Mammogram, left breast, CC view. 48 y/o patient.
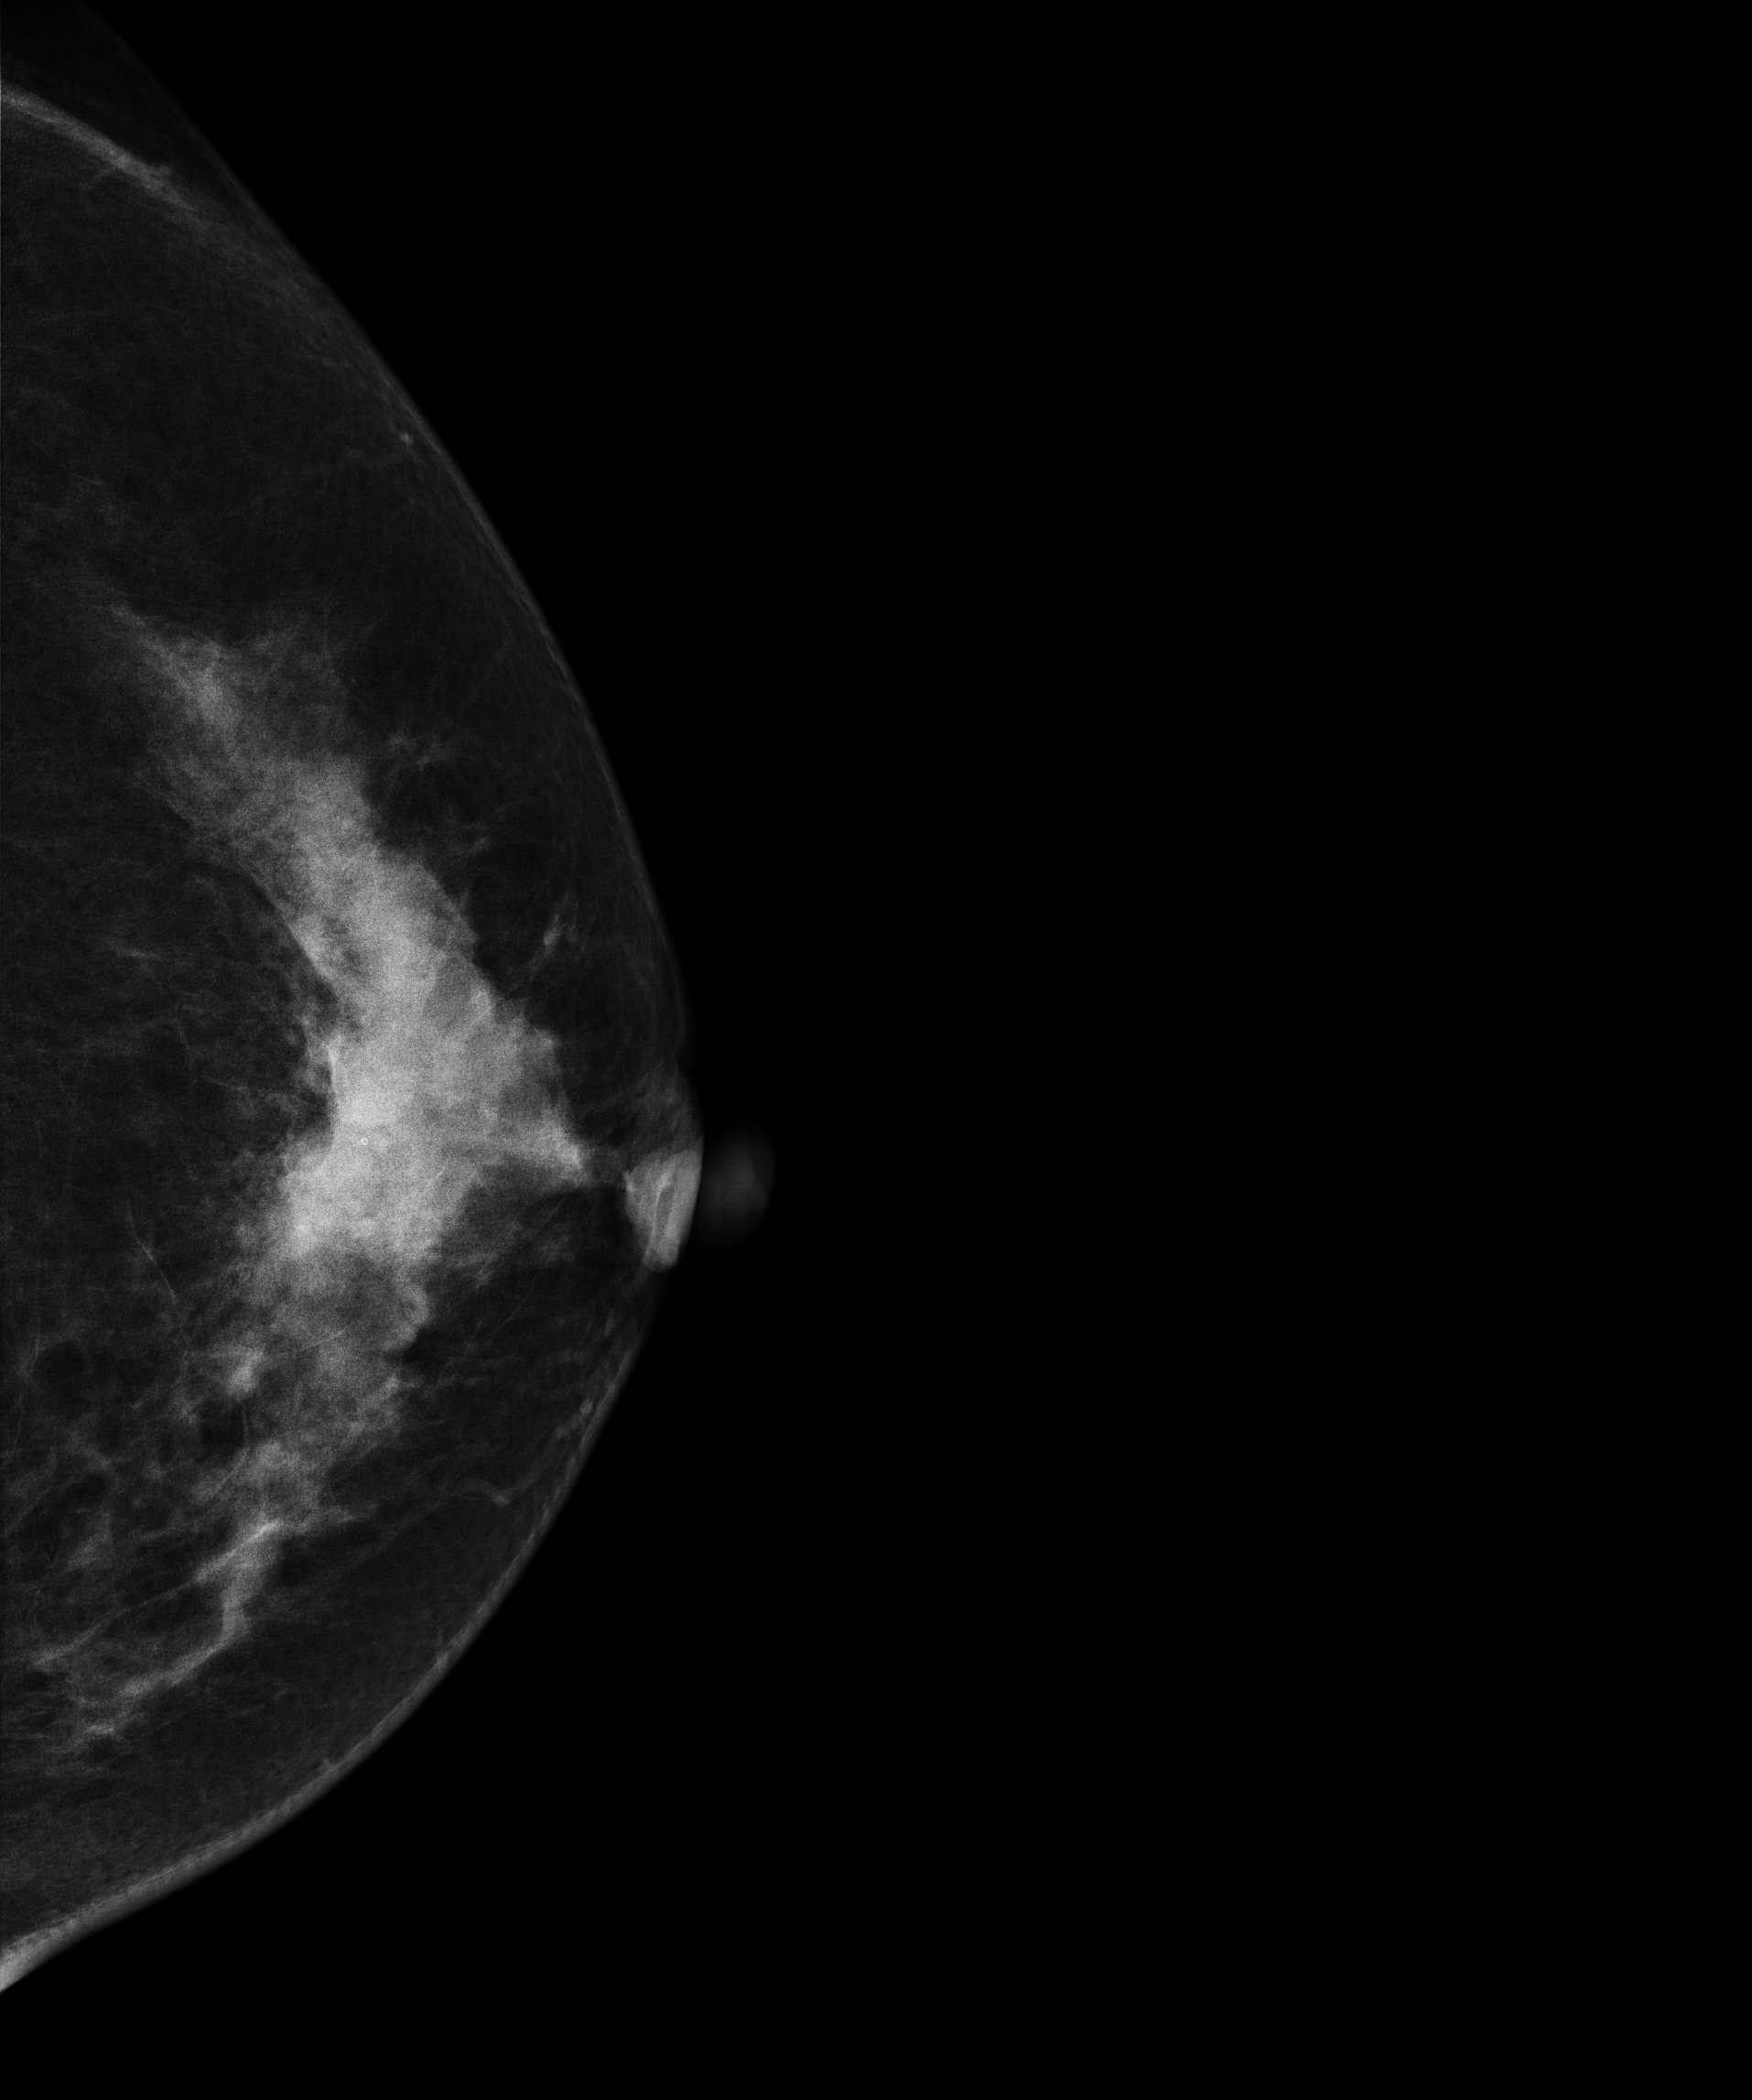
This breast has a mass, biopsy-proven malignant.